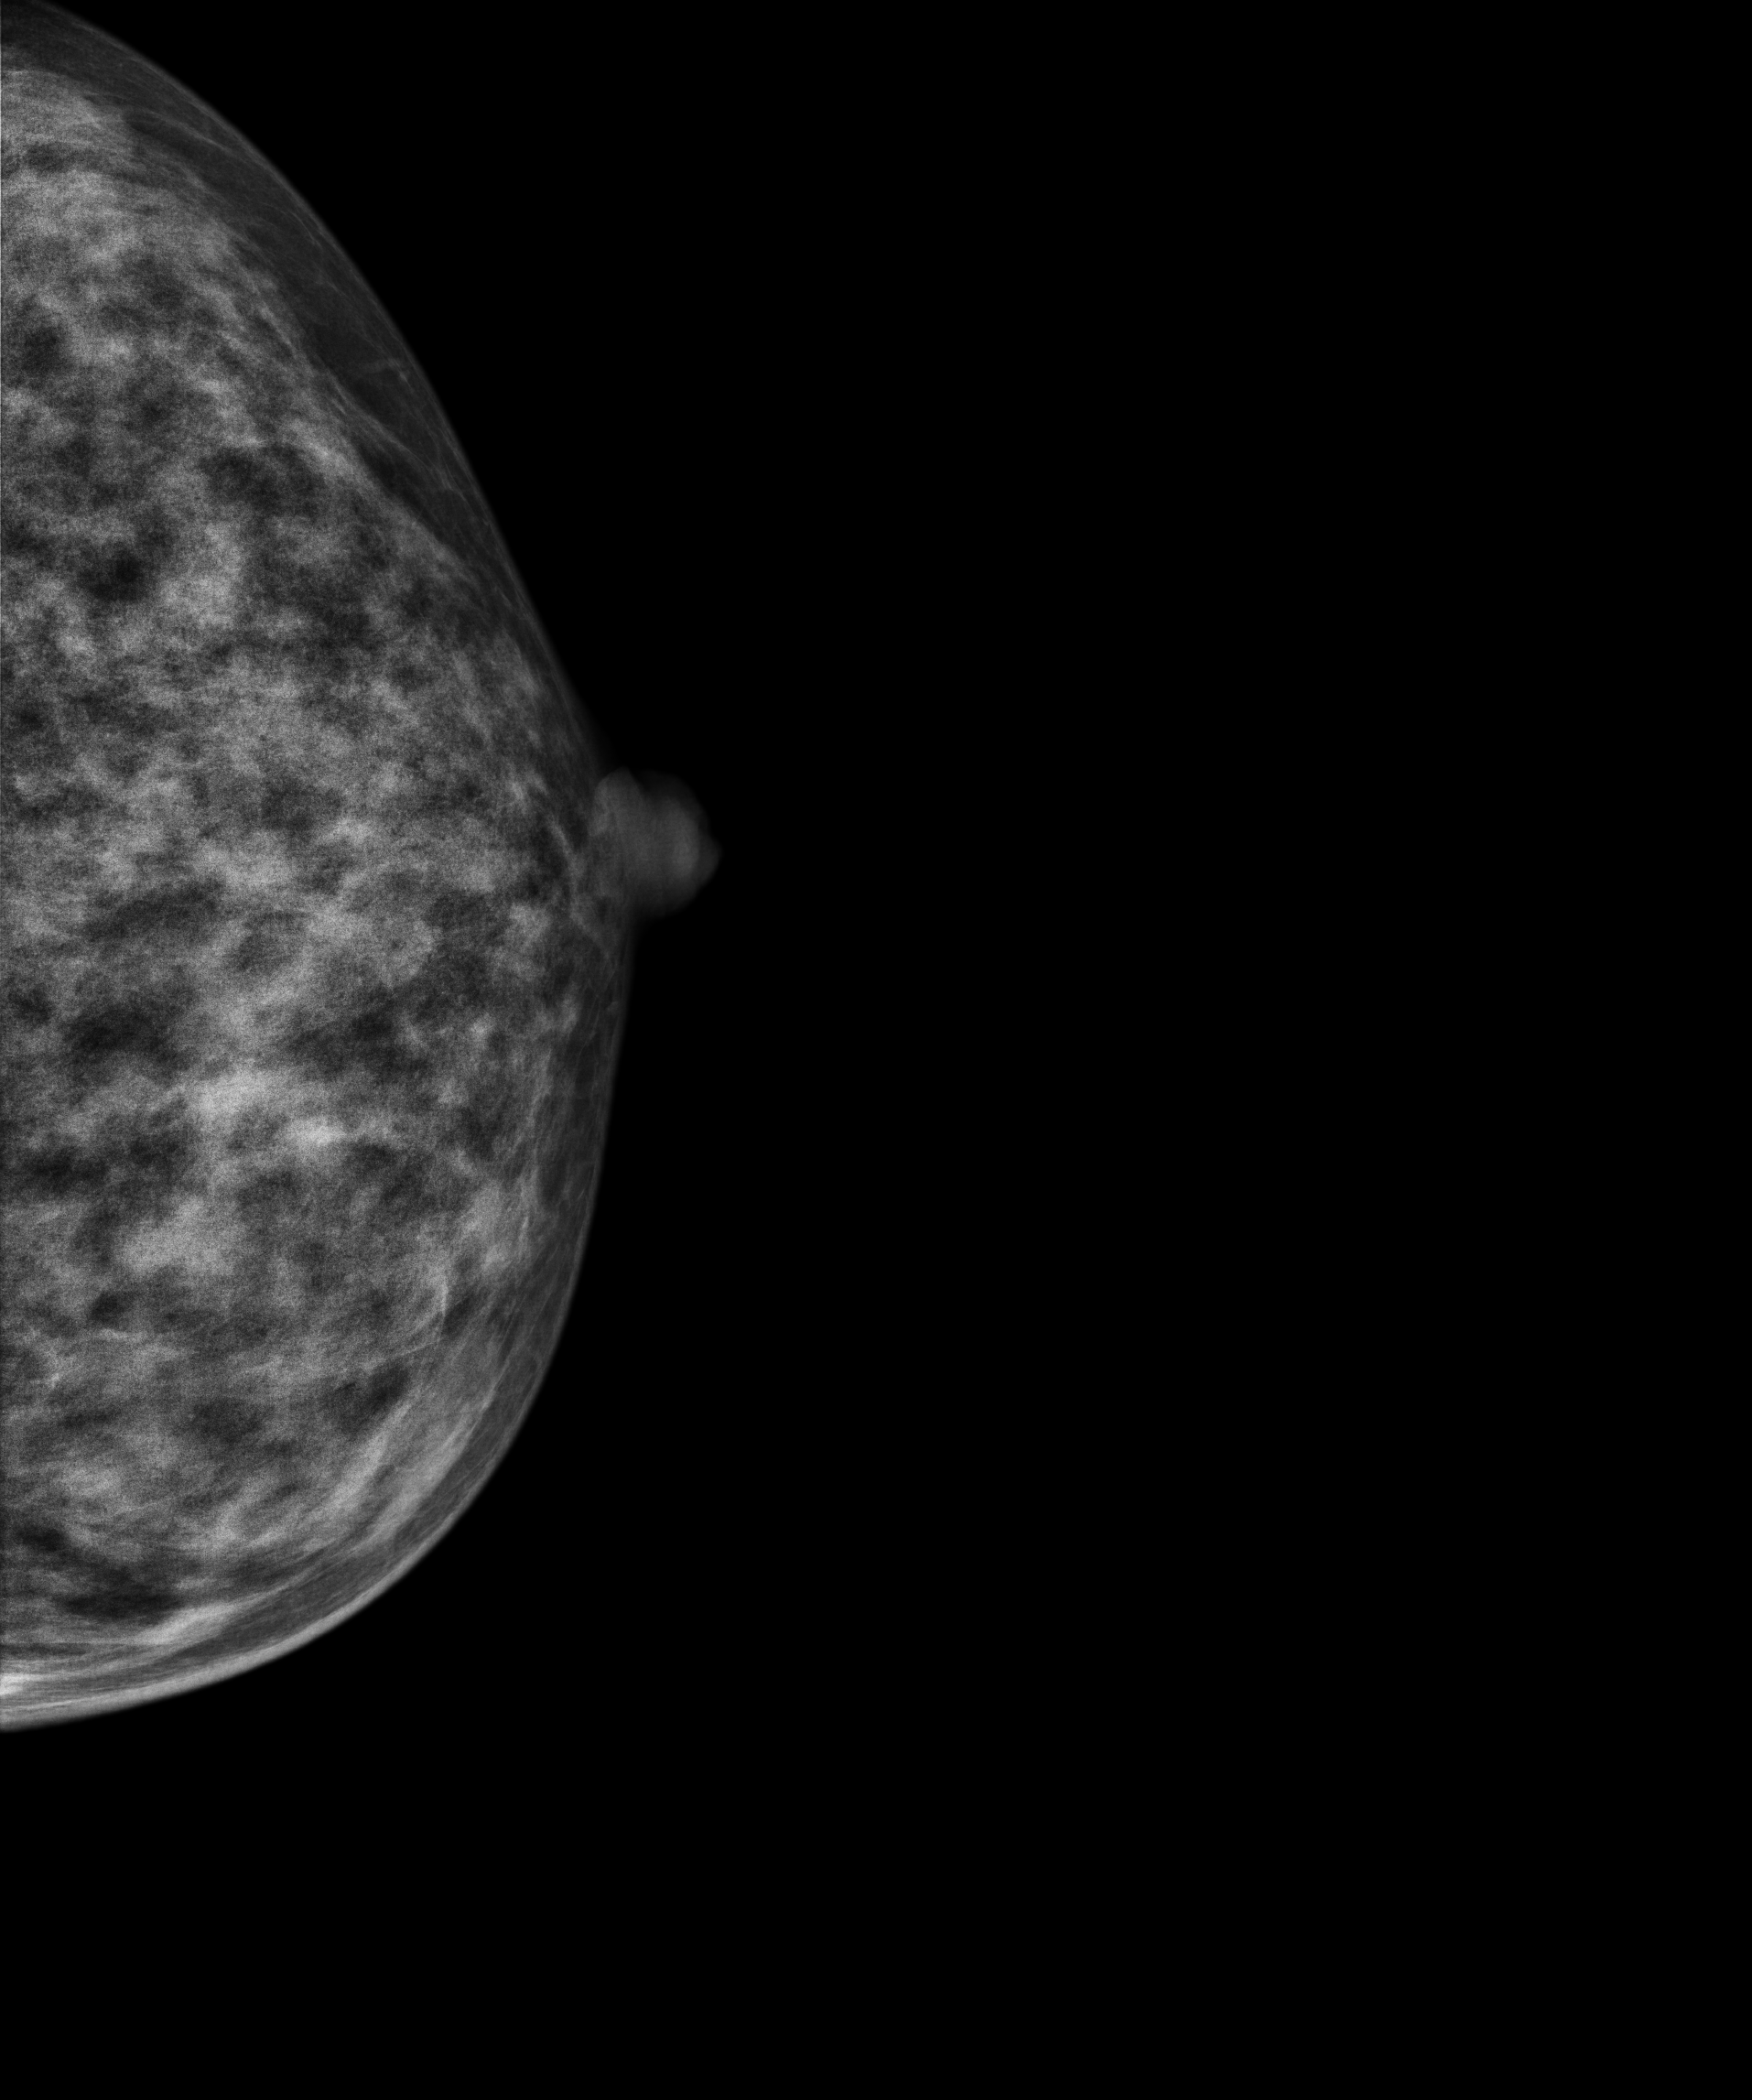
Digital mammography. Left breast, CC projection. Patient age 42.
Contralateral breast — no documented abnormality on this side.